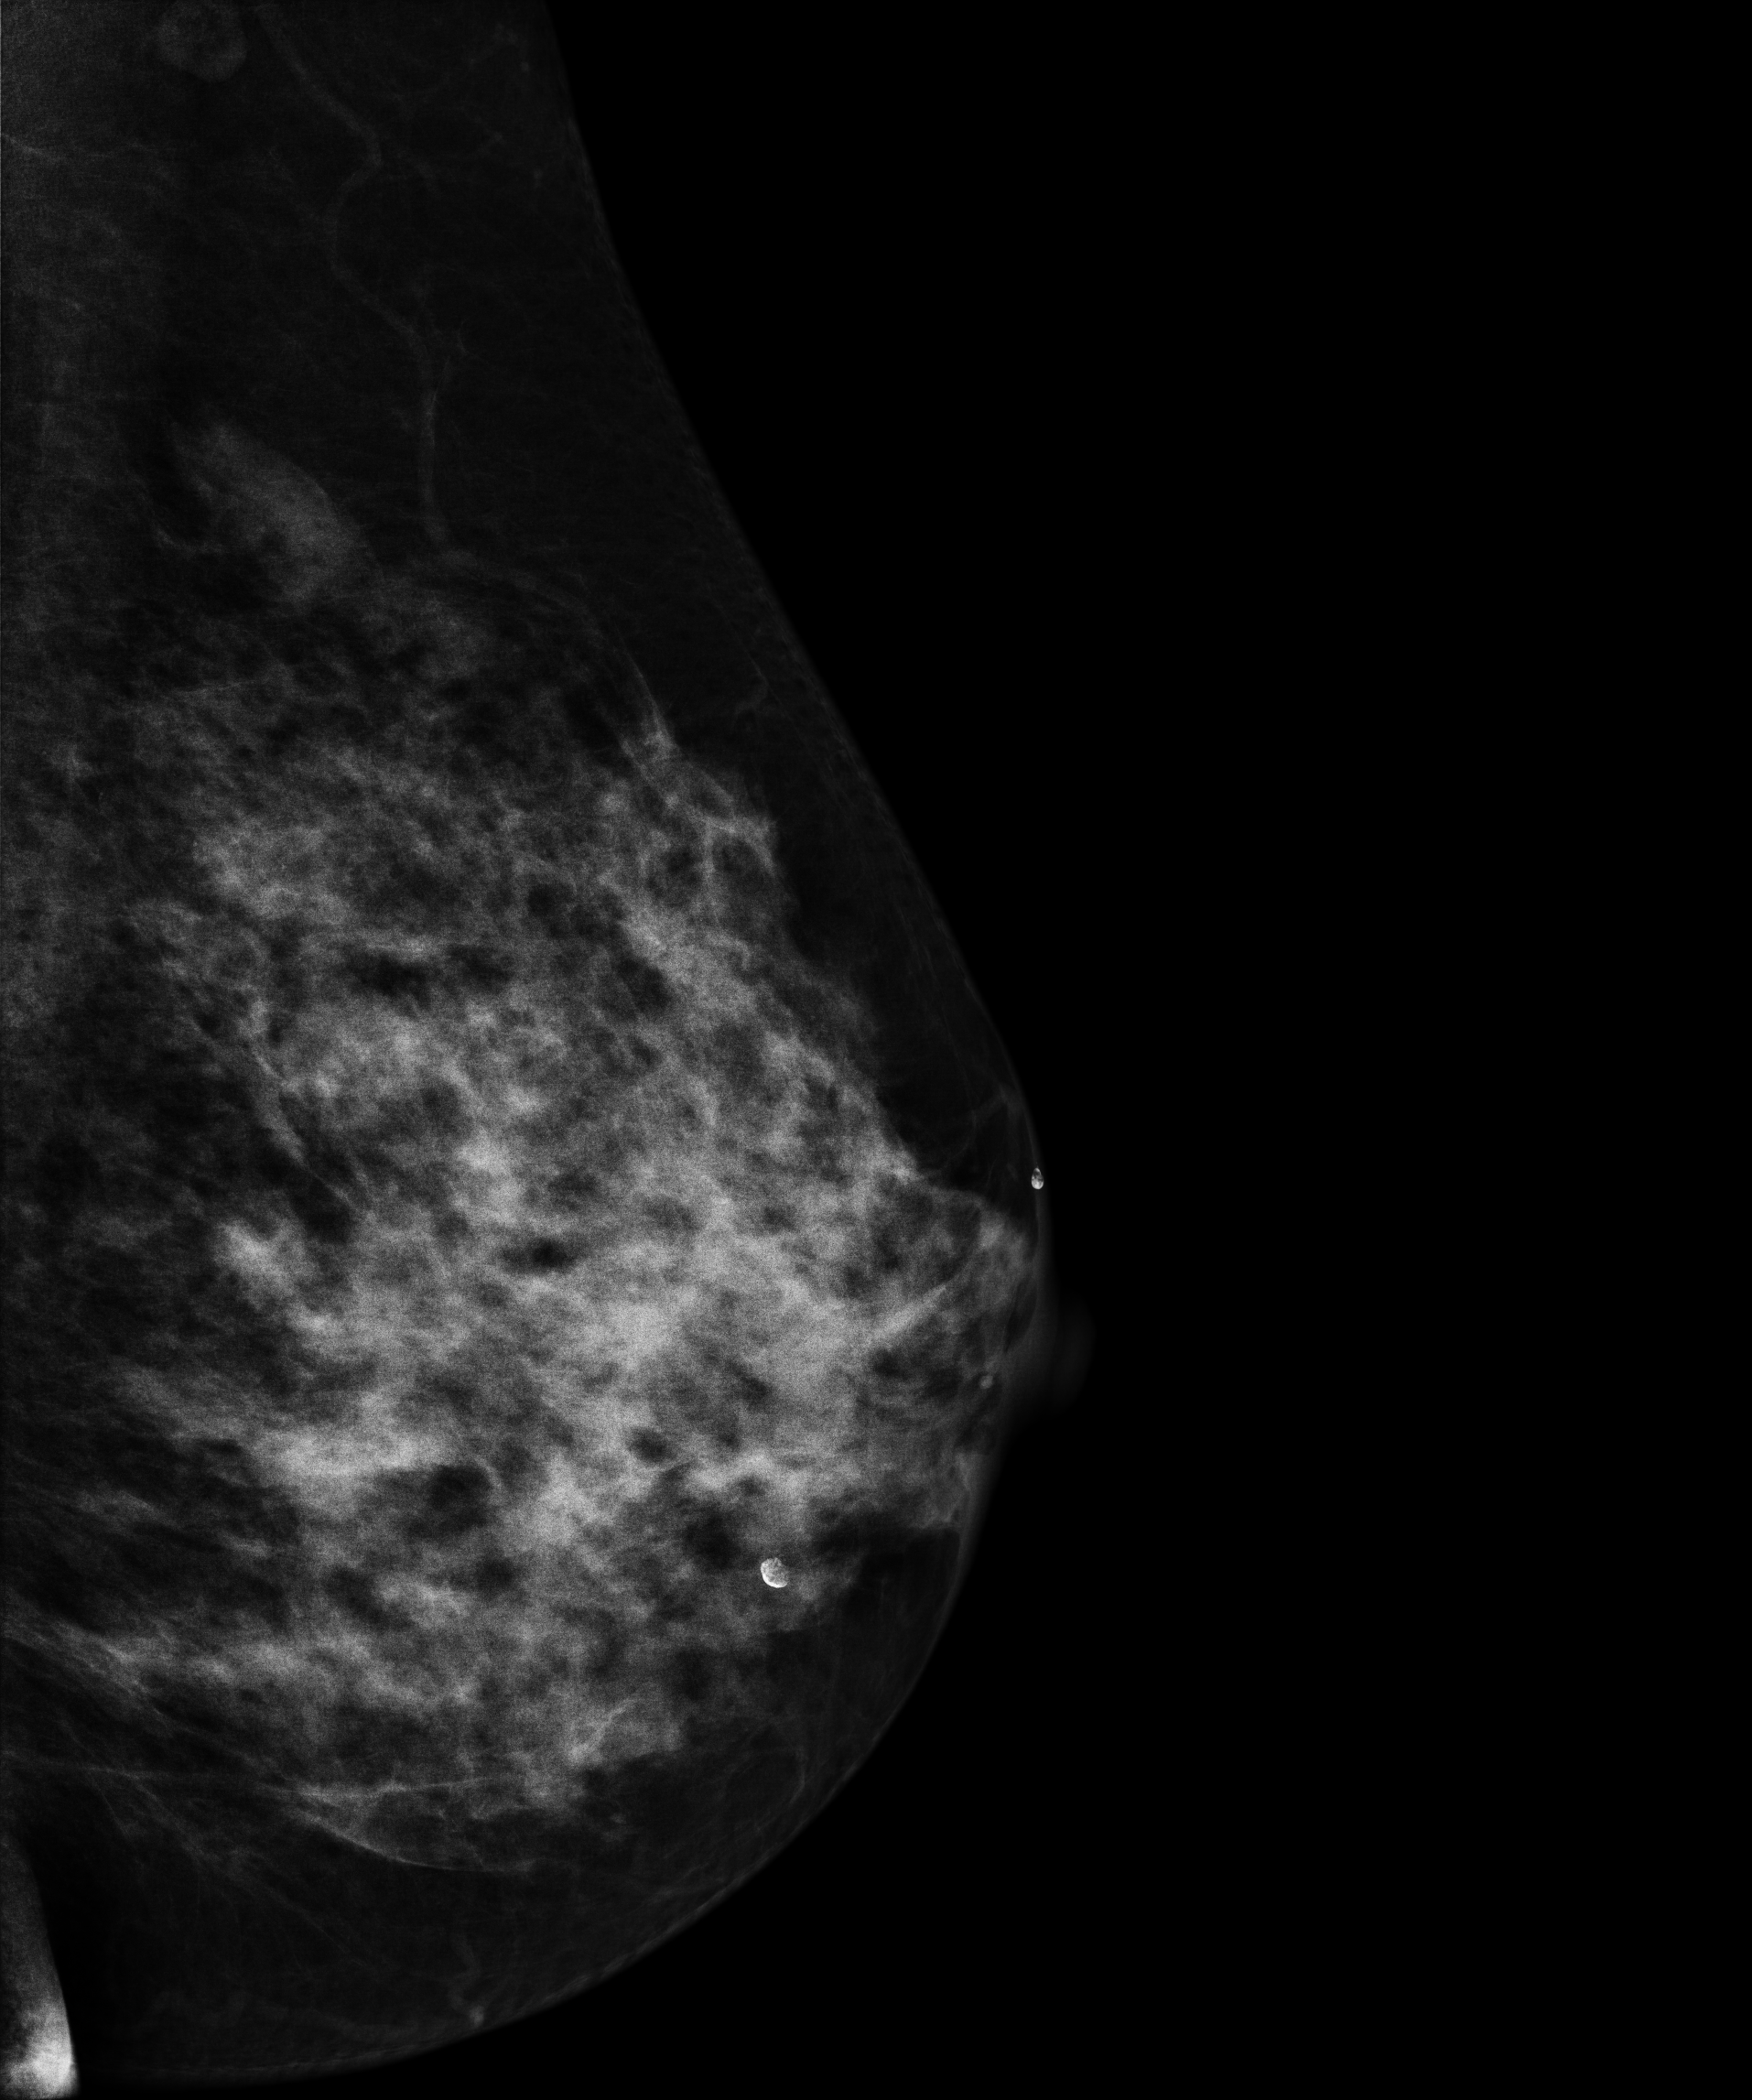
Mammogram — left medio-lateral oblique. Patient age 55.
Contralateral breast — no documented abnormality on this side.